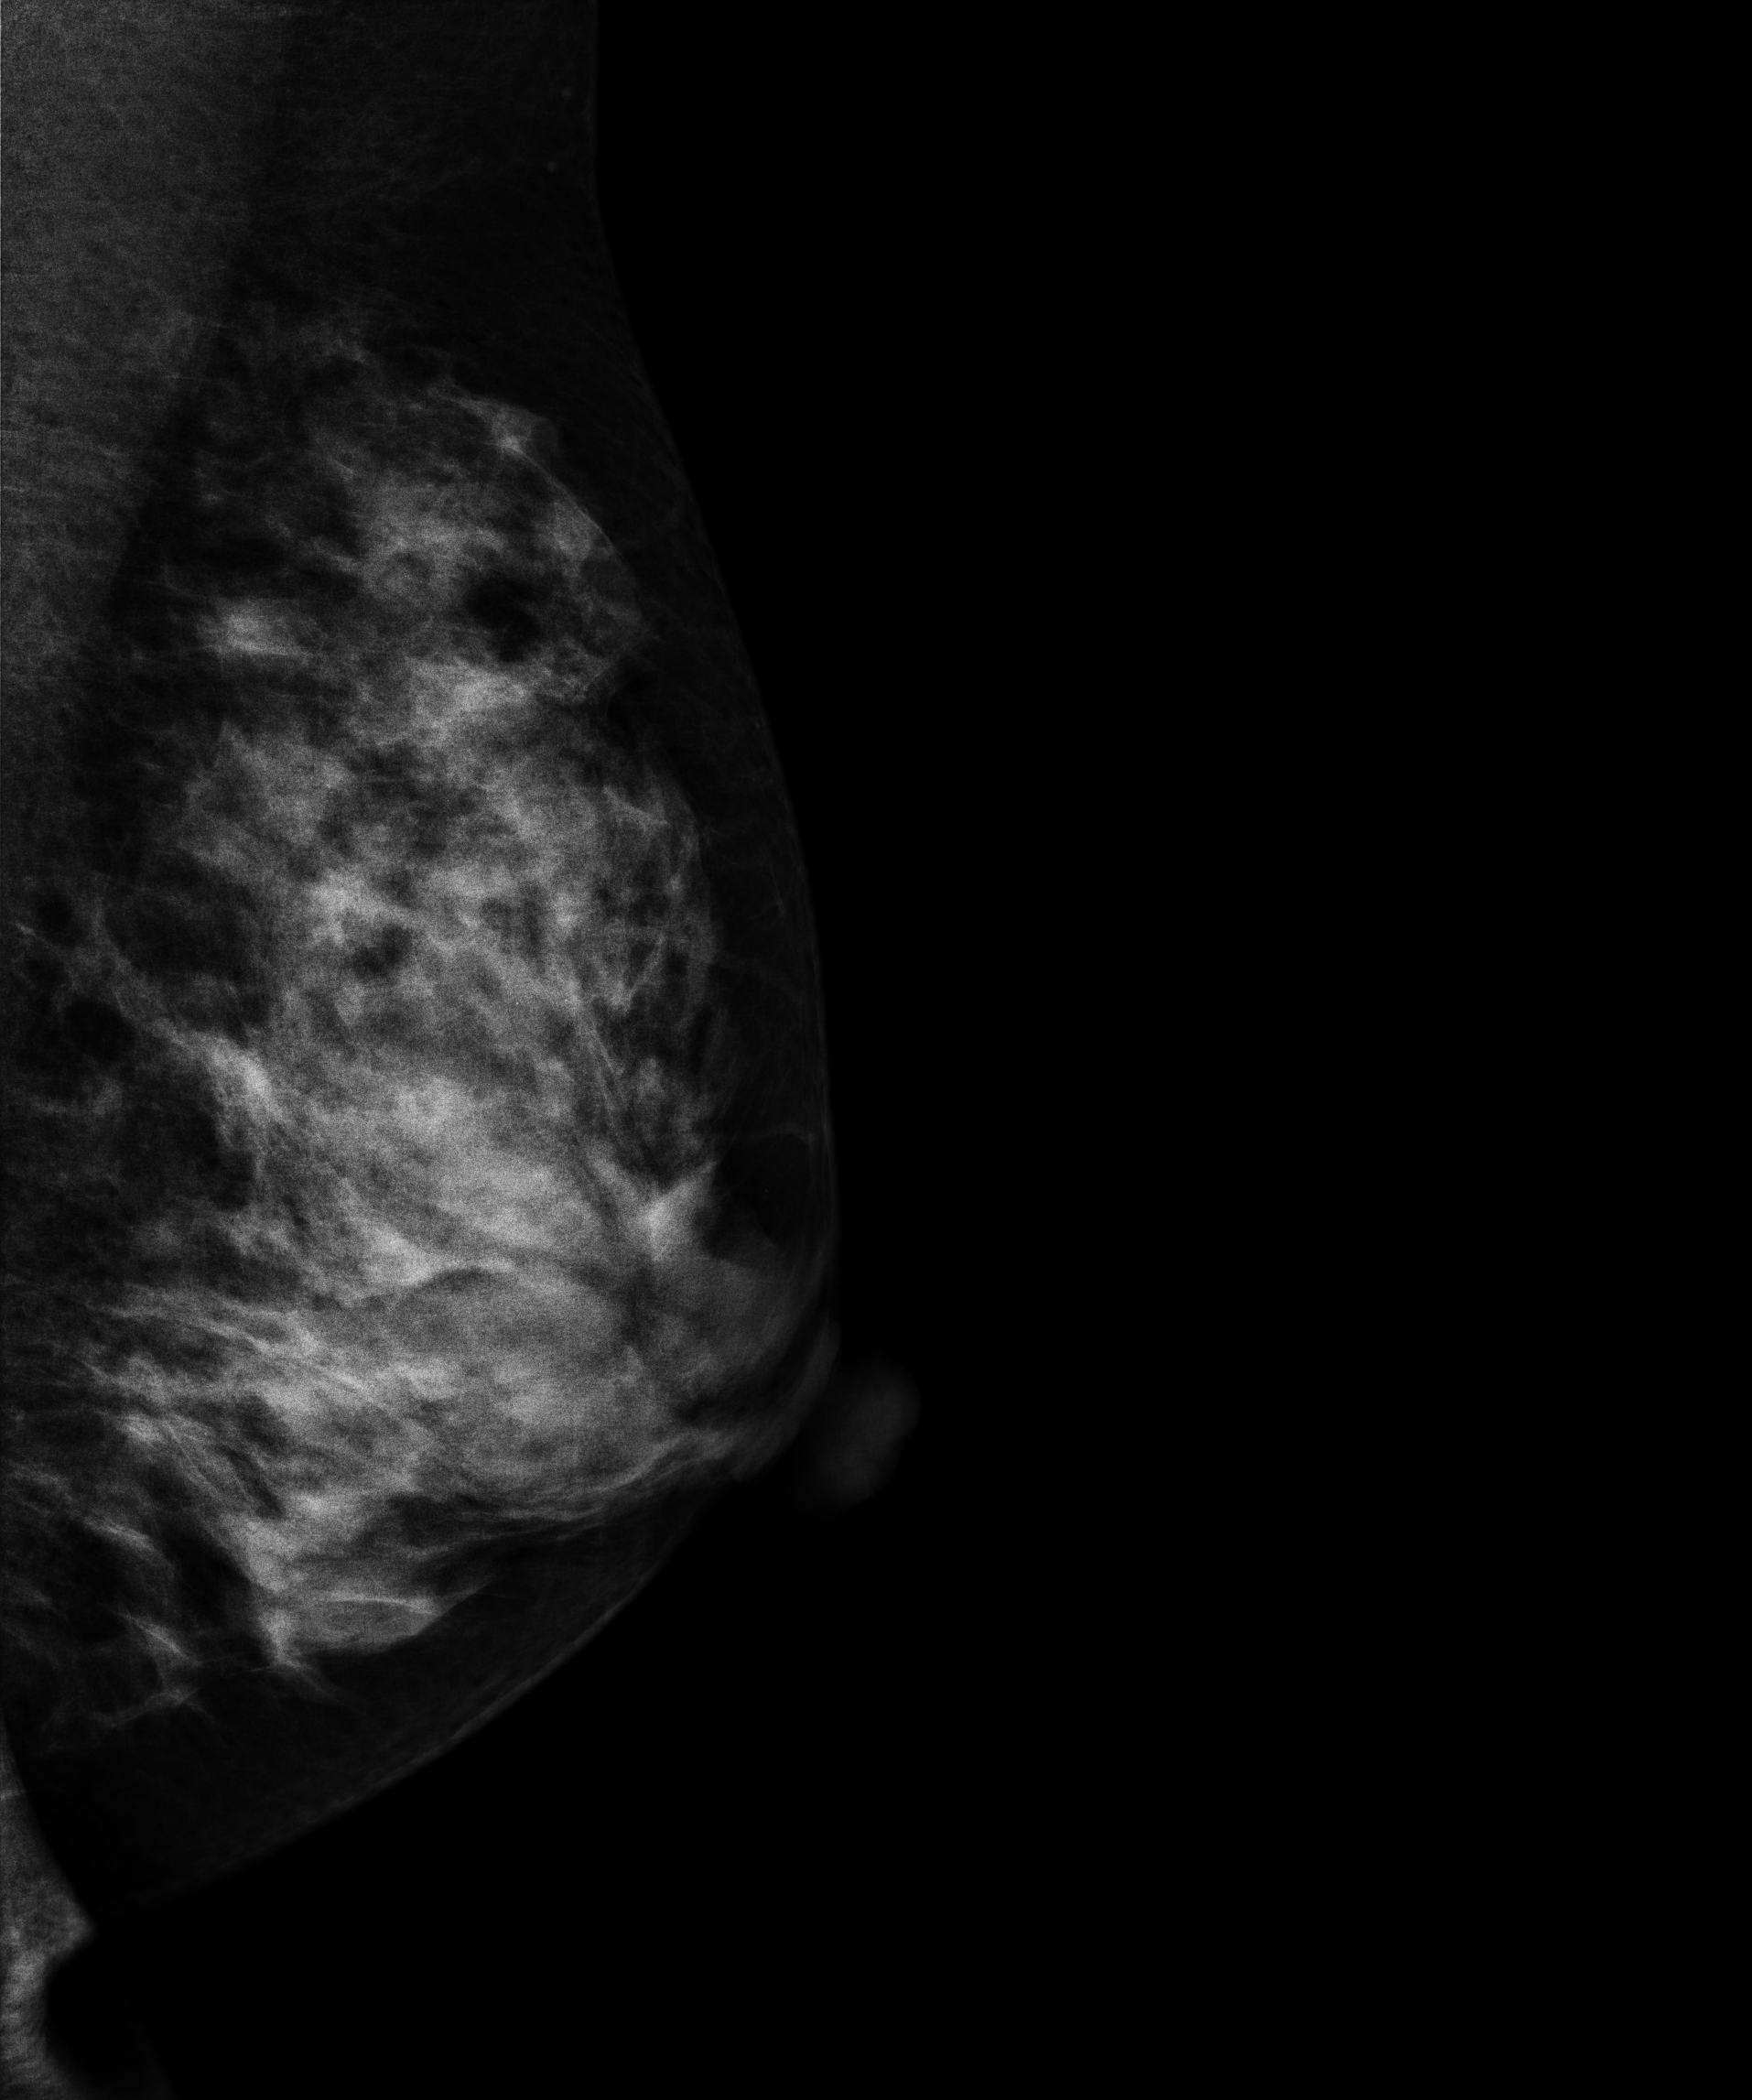
Medio-lateral oblique mammogram of the left breast. Patient age 41.
Contralateral breast — no documented abnormality on this side.